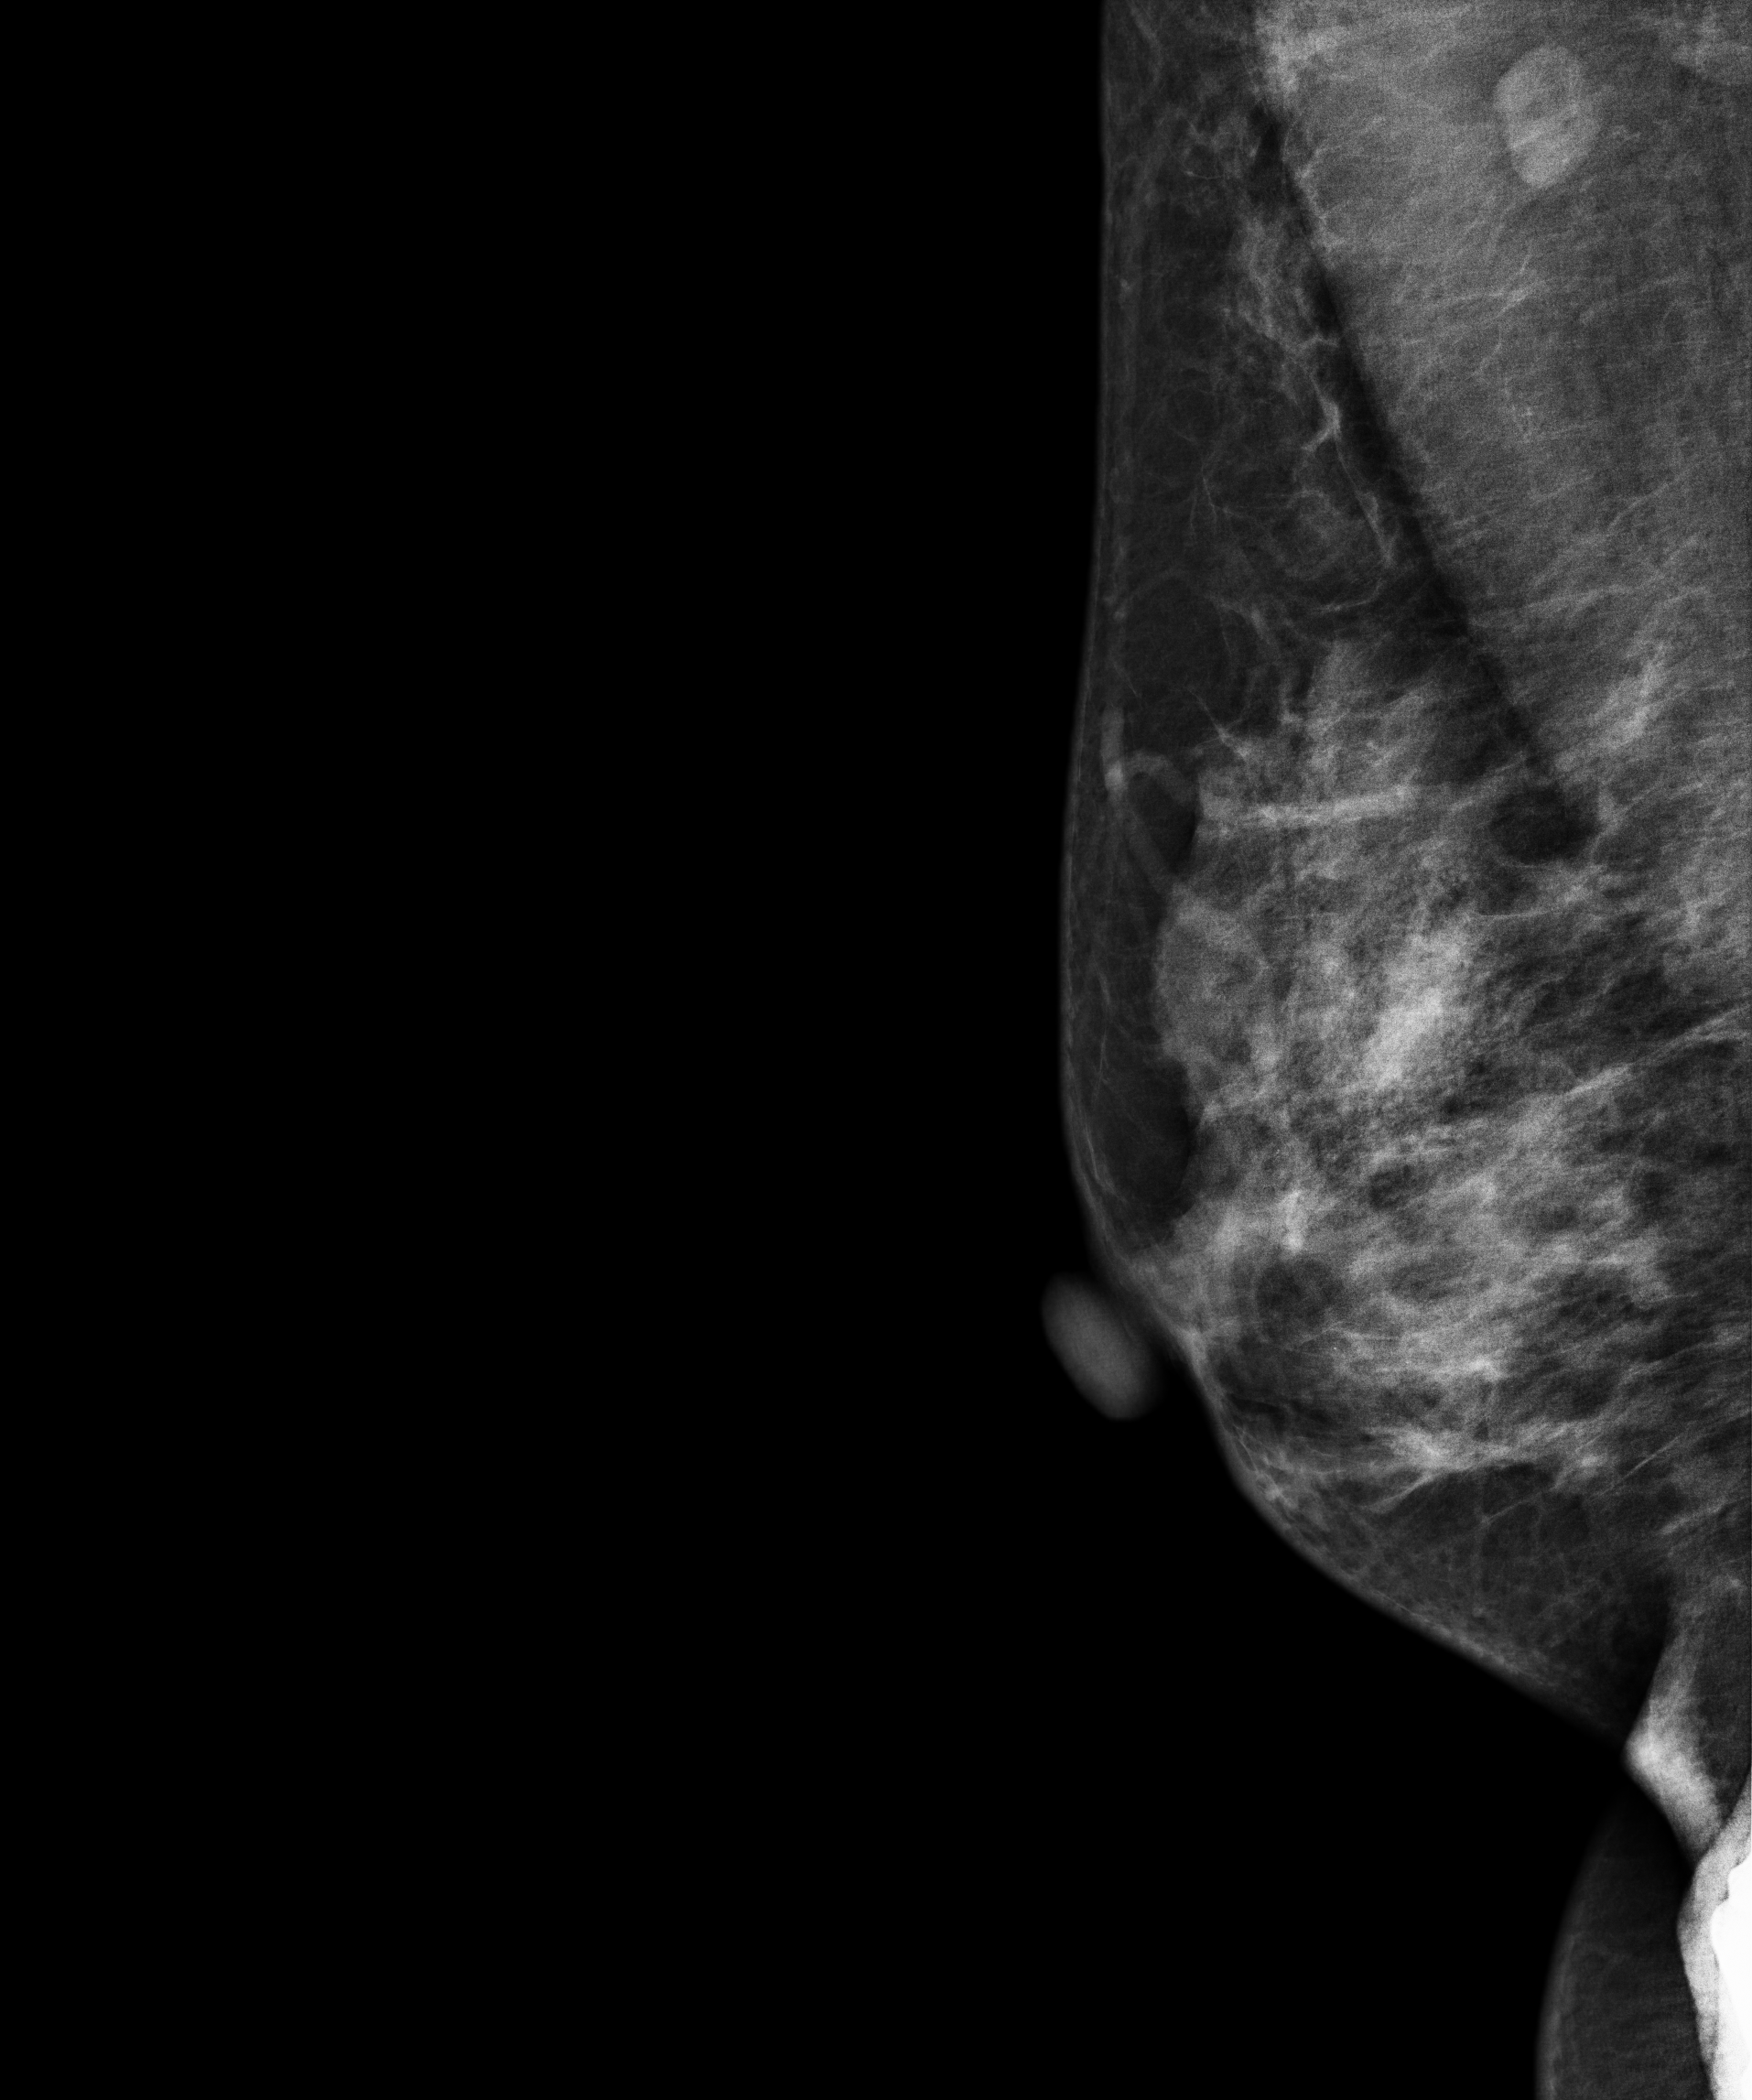
Mammogram — right MLO. 32-year-old patient.
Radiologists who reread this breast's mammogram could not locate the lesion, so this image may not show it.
This breast has a mass, histologically confirmed benign.